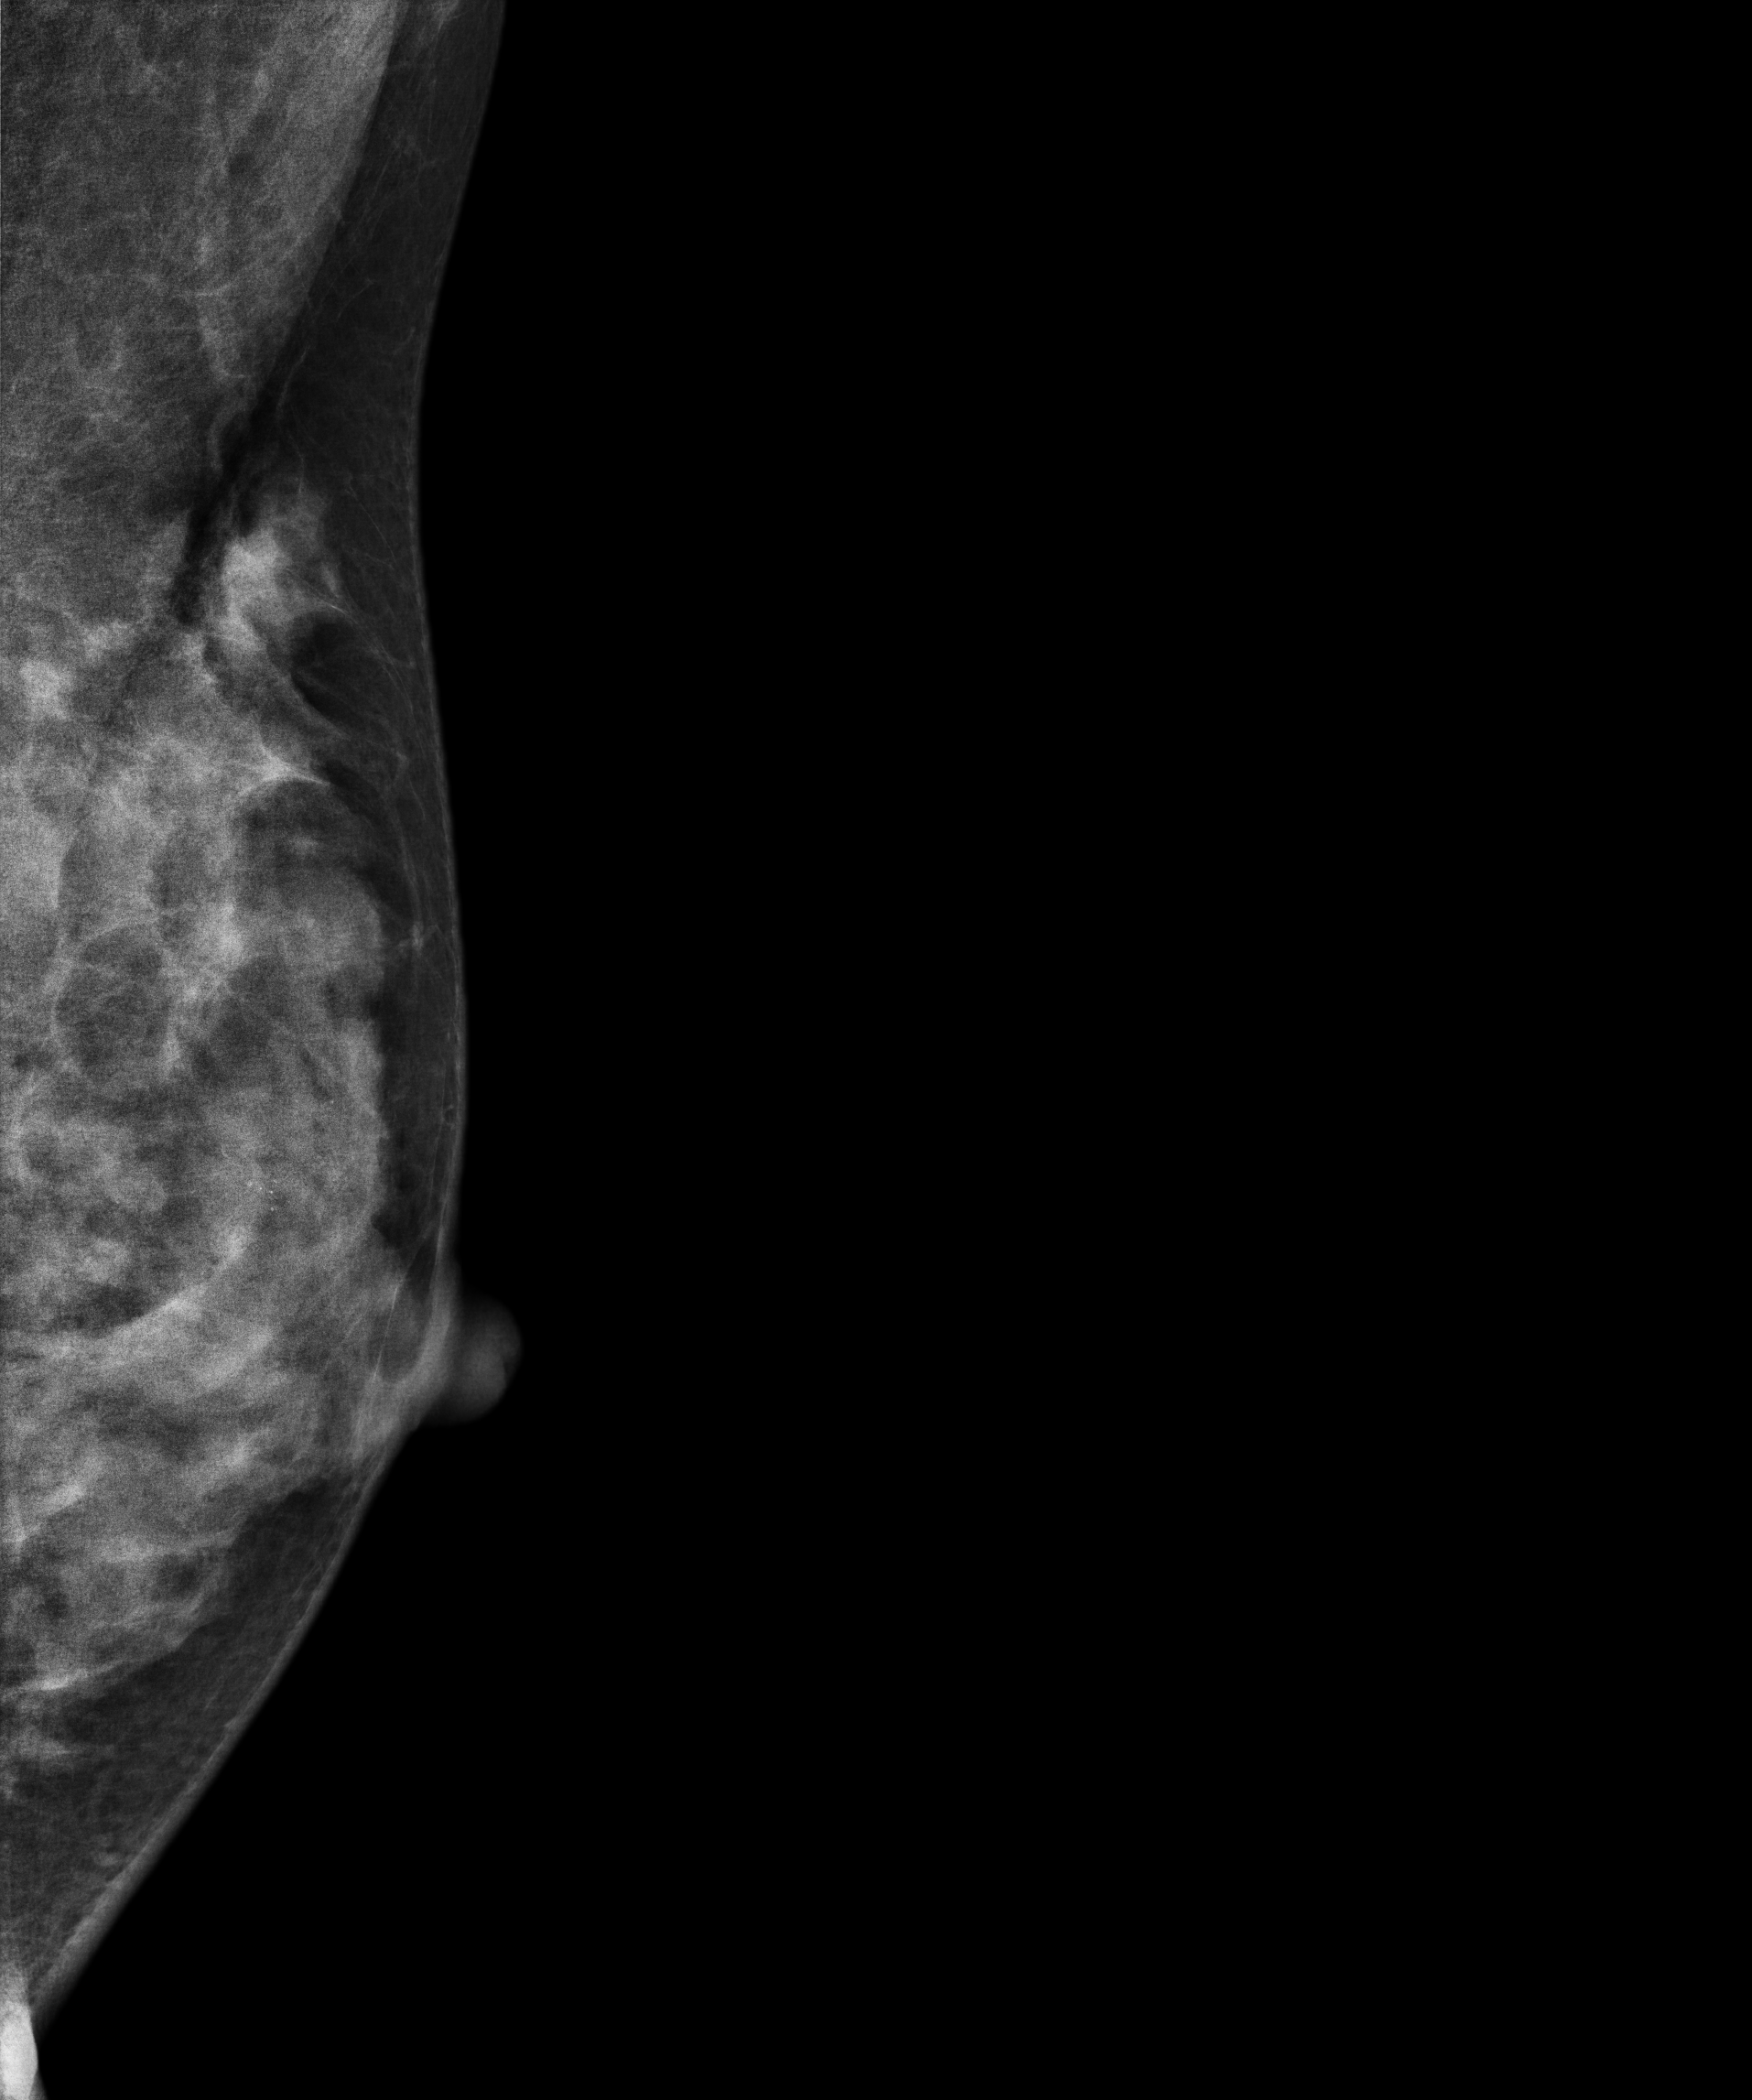
Mammogram — left MLO. Patient age 27.
Contralateral breast — no documented abnormality on this side.